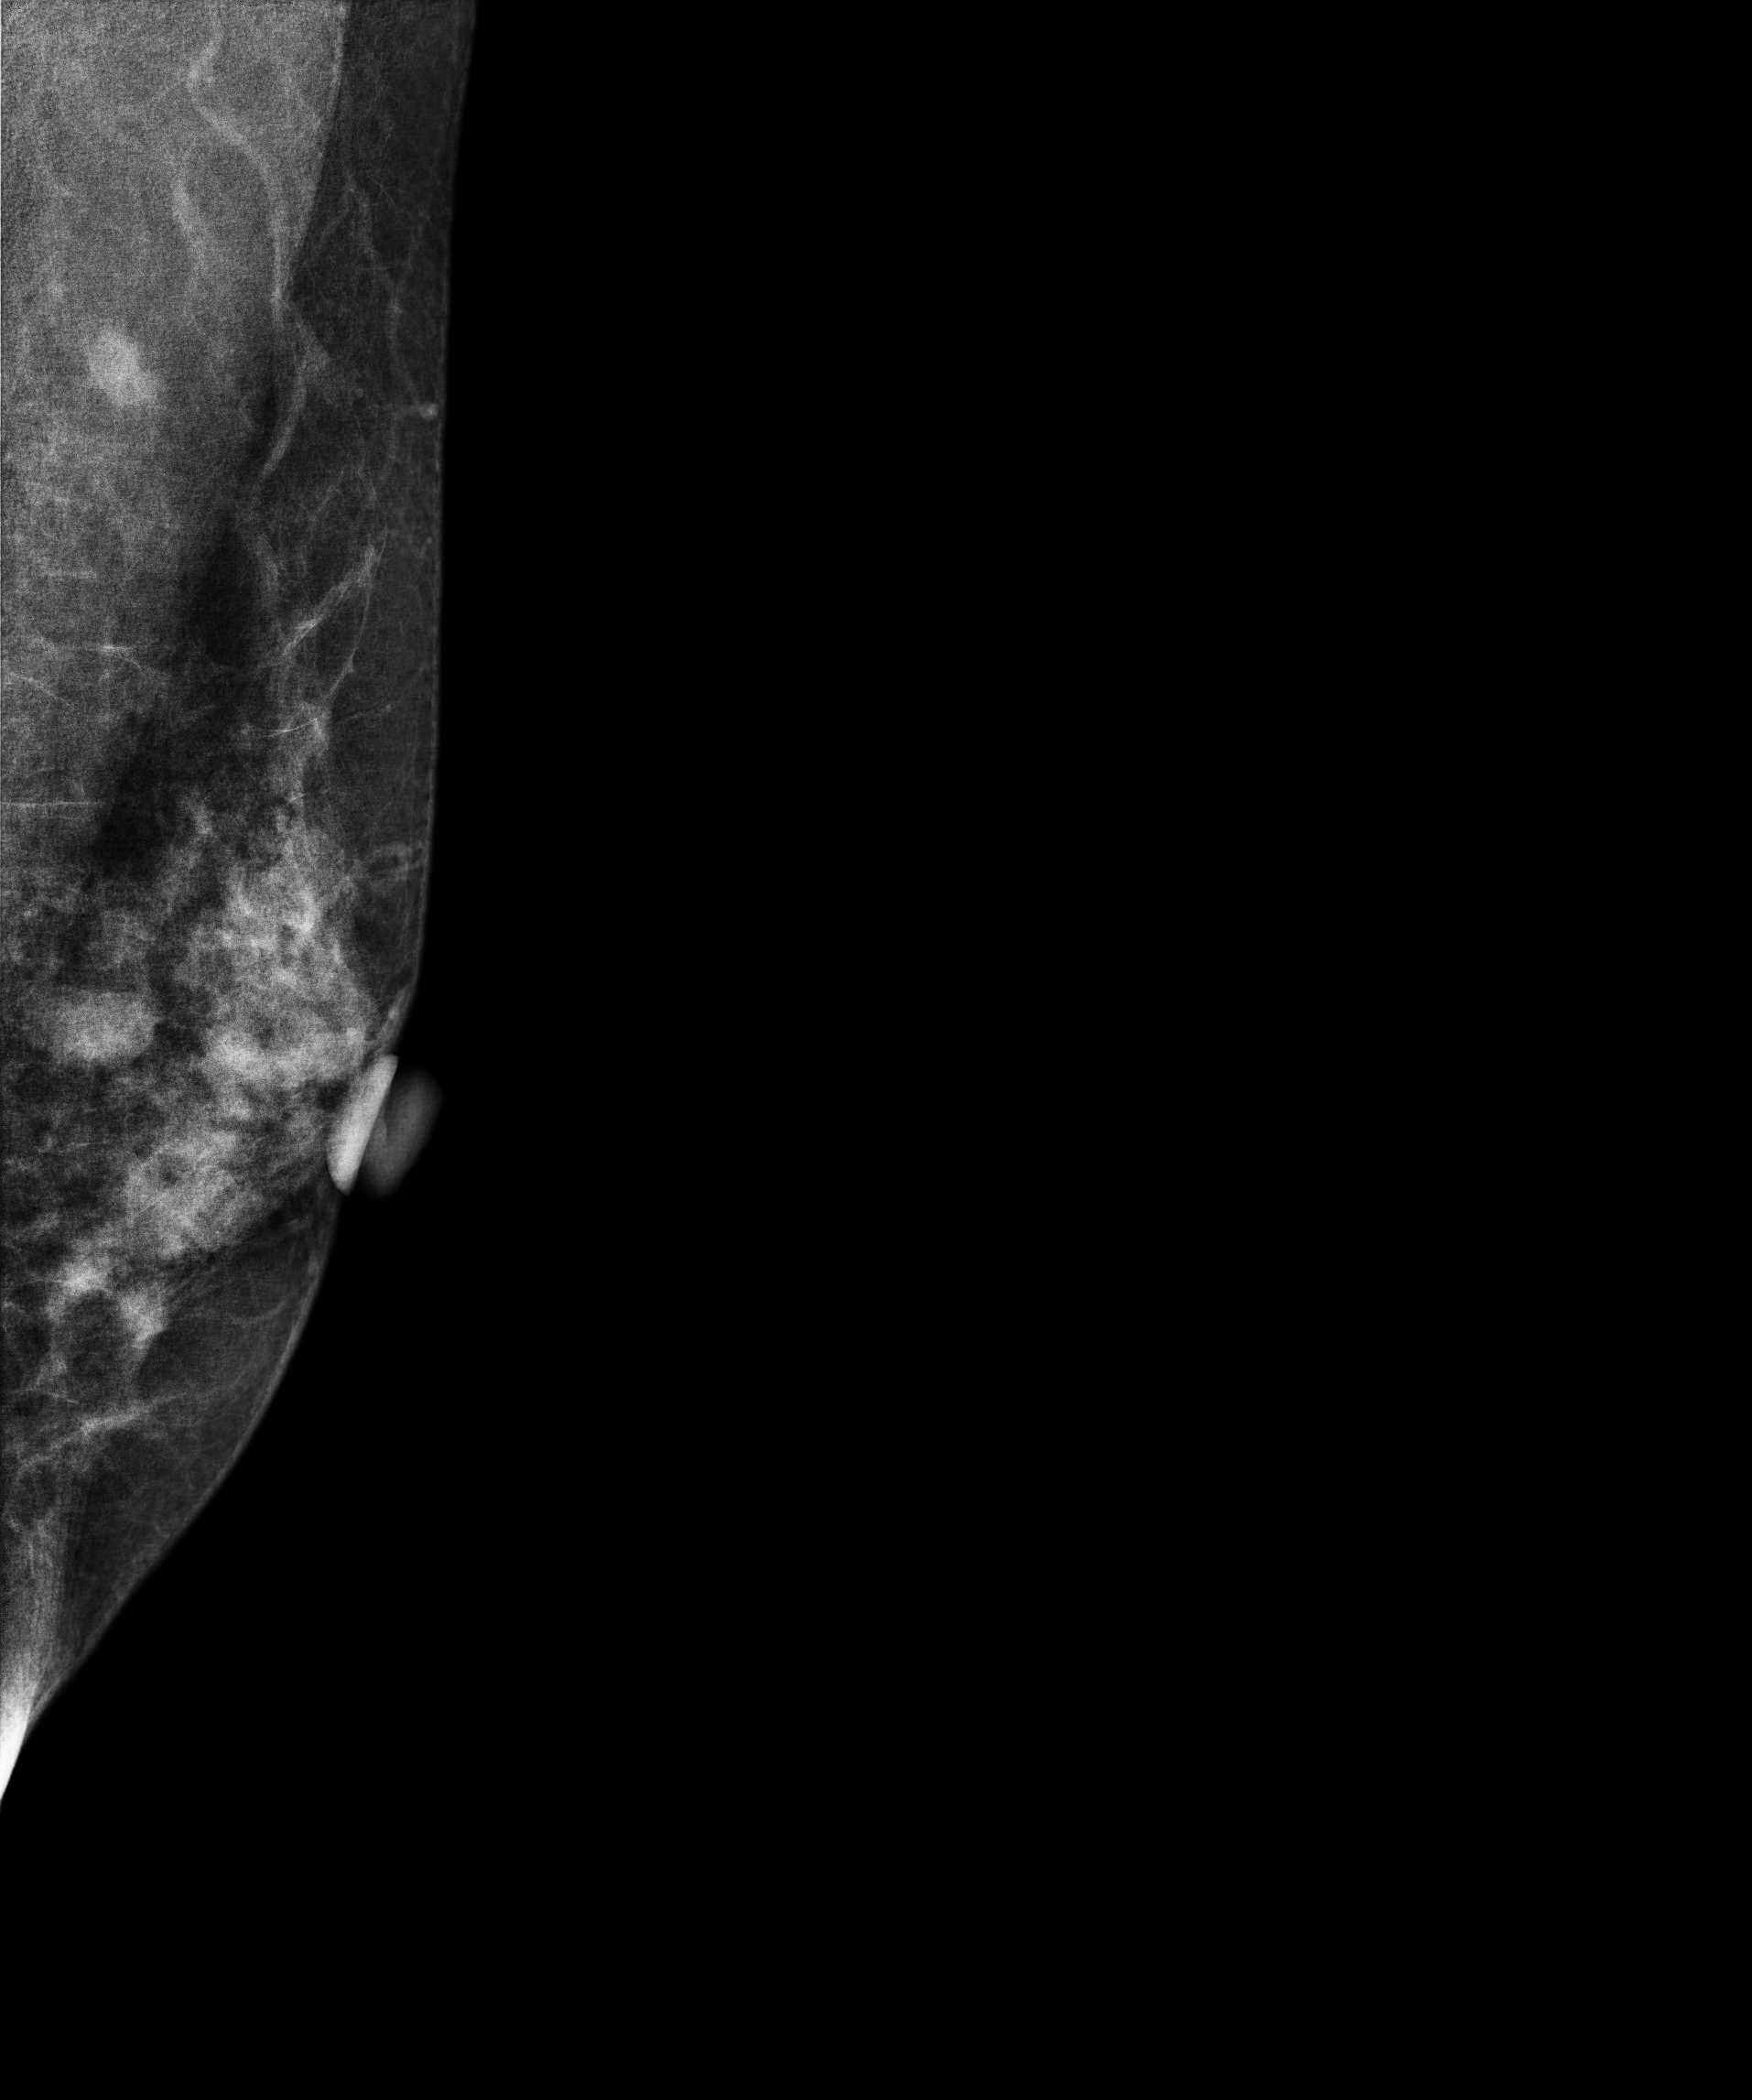
Left-breast mammogram, medio-lateral oblique. Patient age 46.
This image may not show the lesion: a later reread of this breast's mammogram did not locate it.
This breast has a mass, histologically confirmed benign.